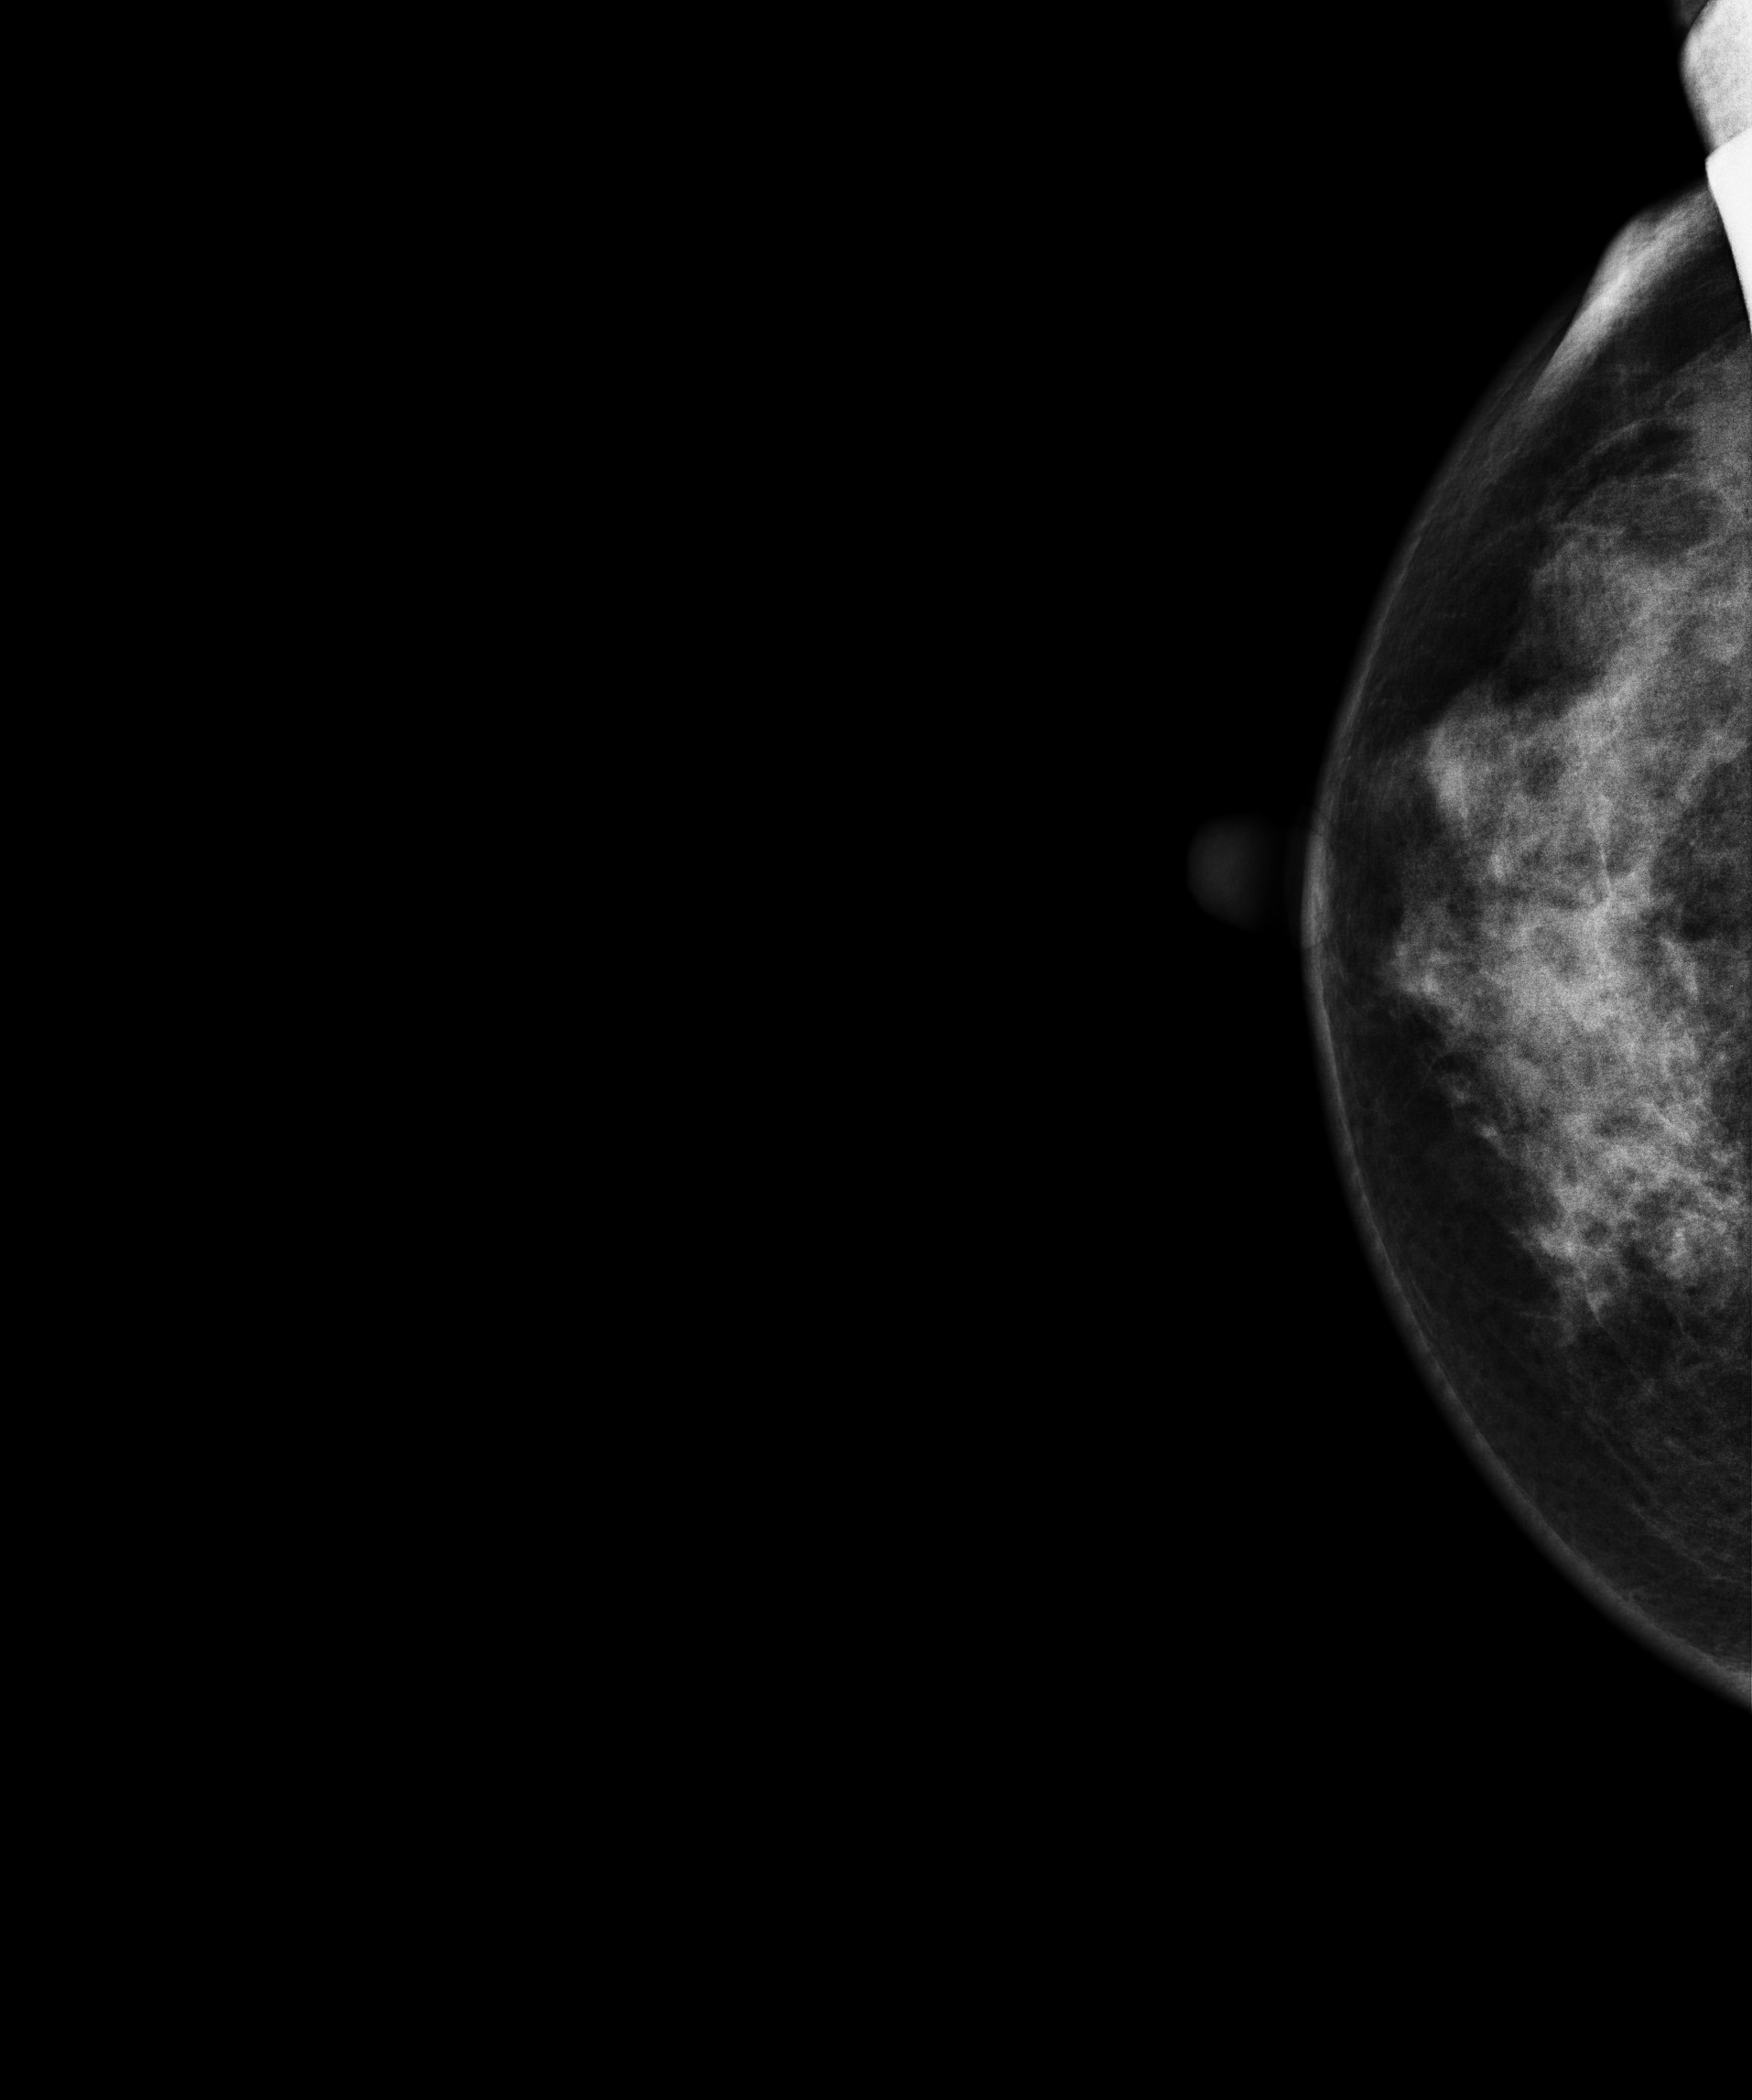
Mammogram — right cranio-caudal. 40 y/o patient.
Contralateral breast — no documented abnormality on this side.